Left-breast mammogram, cranio-caudal. Patient age 51.
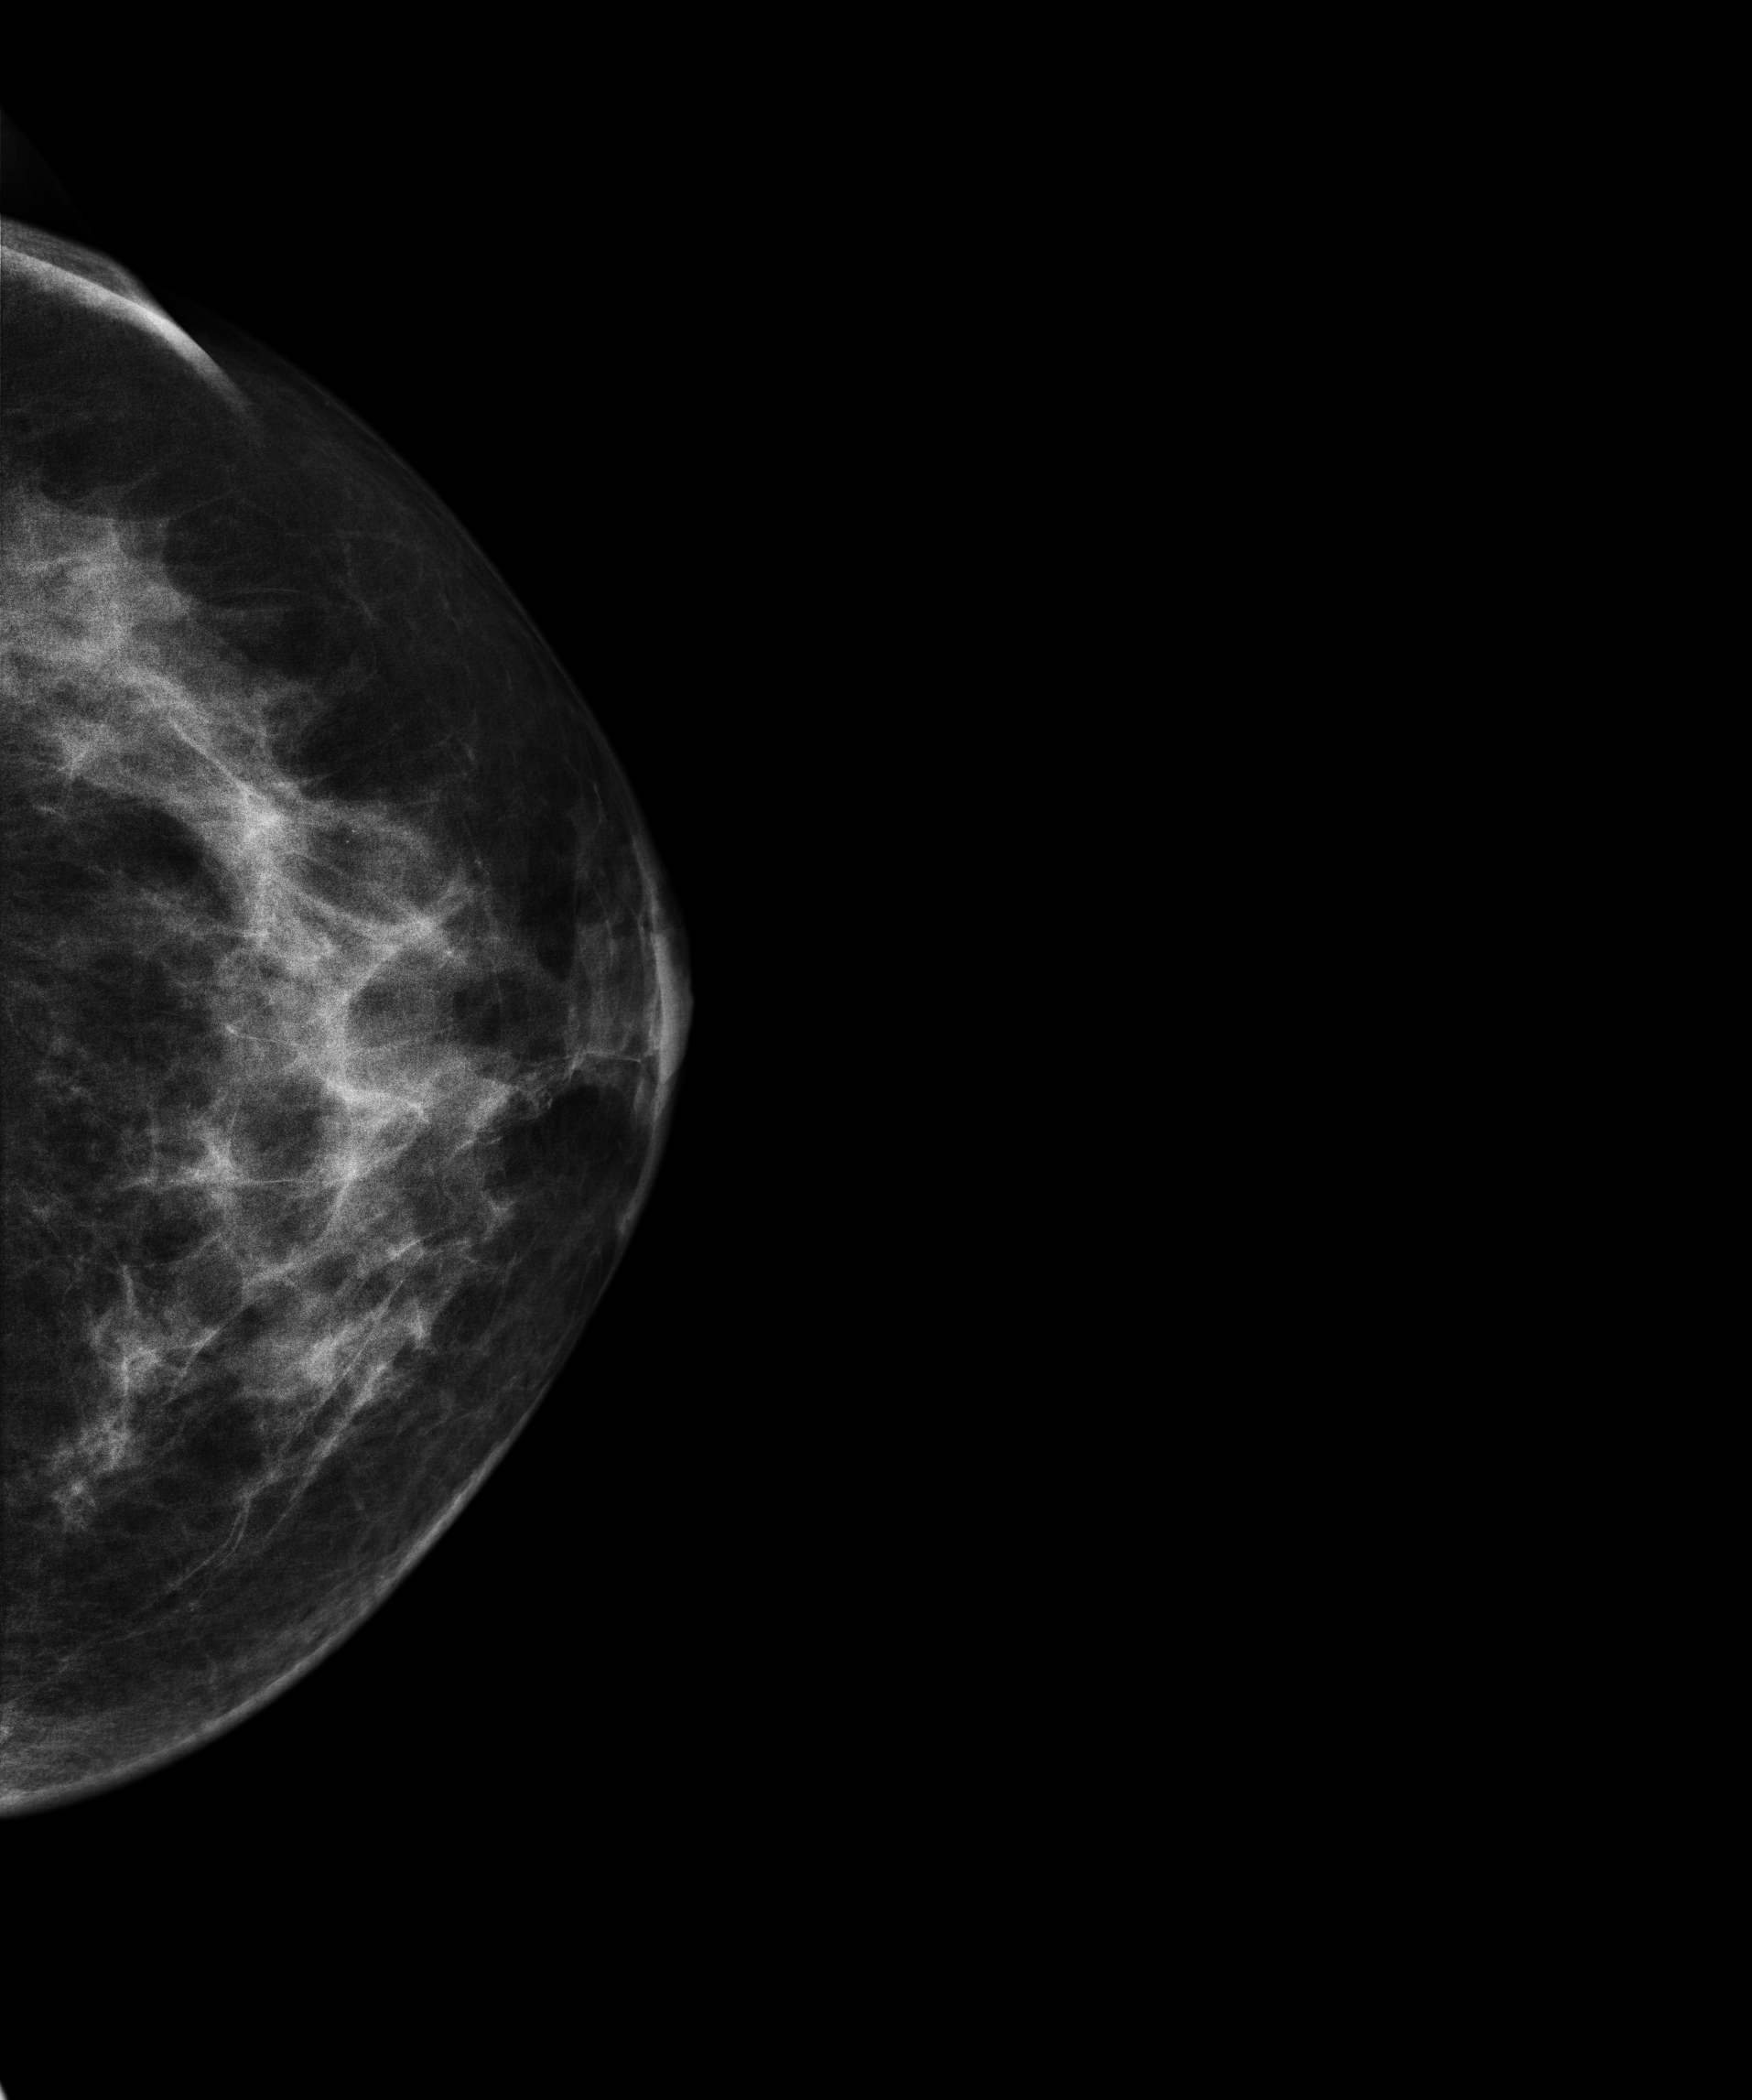
This breast has a mass, pathology-confirmed malignant. Molecular subtype: HER2-enriched.